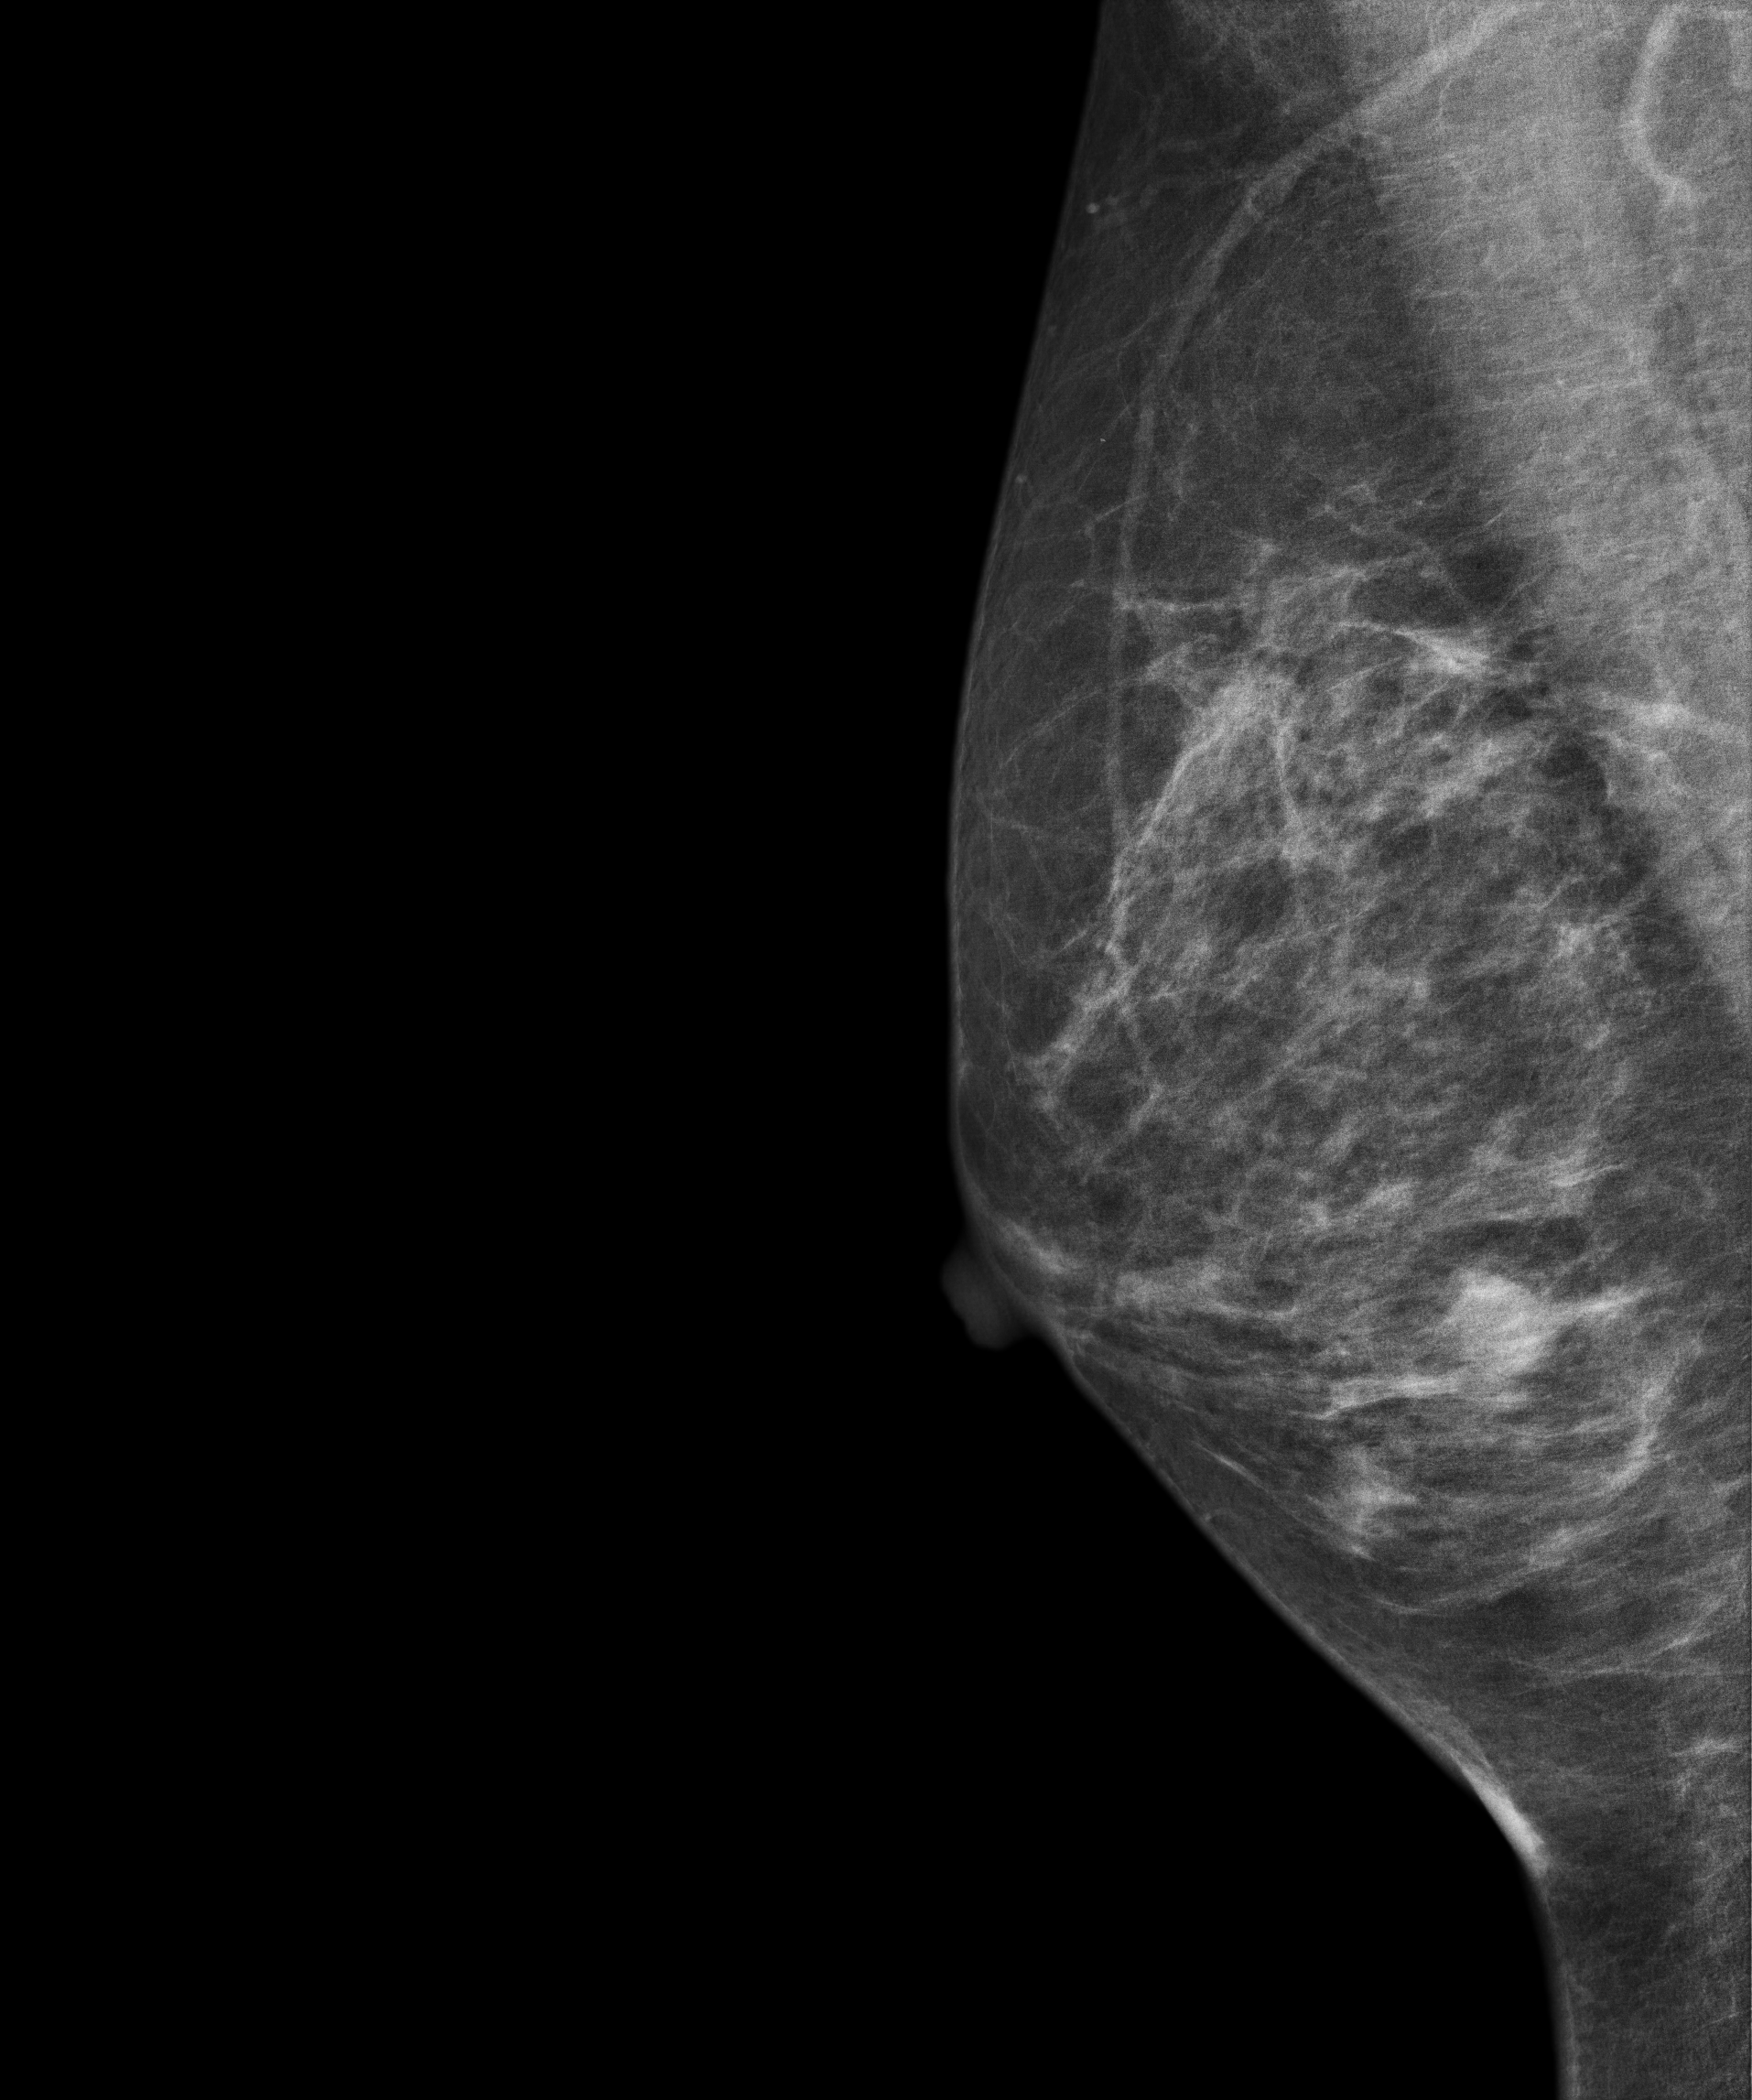
Right-breast mammogram, MLO. 54-year-old patient.
This breast has a mass, pathology-confirmed benign.